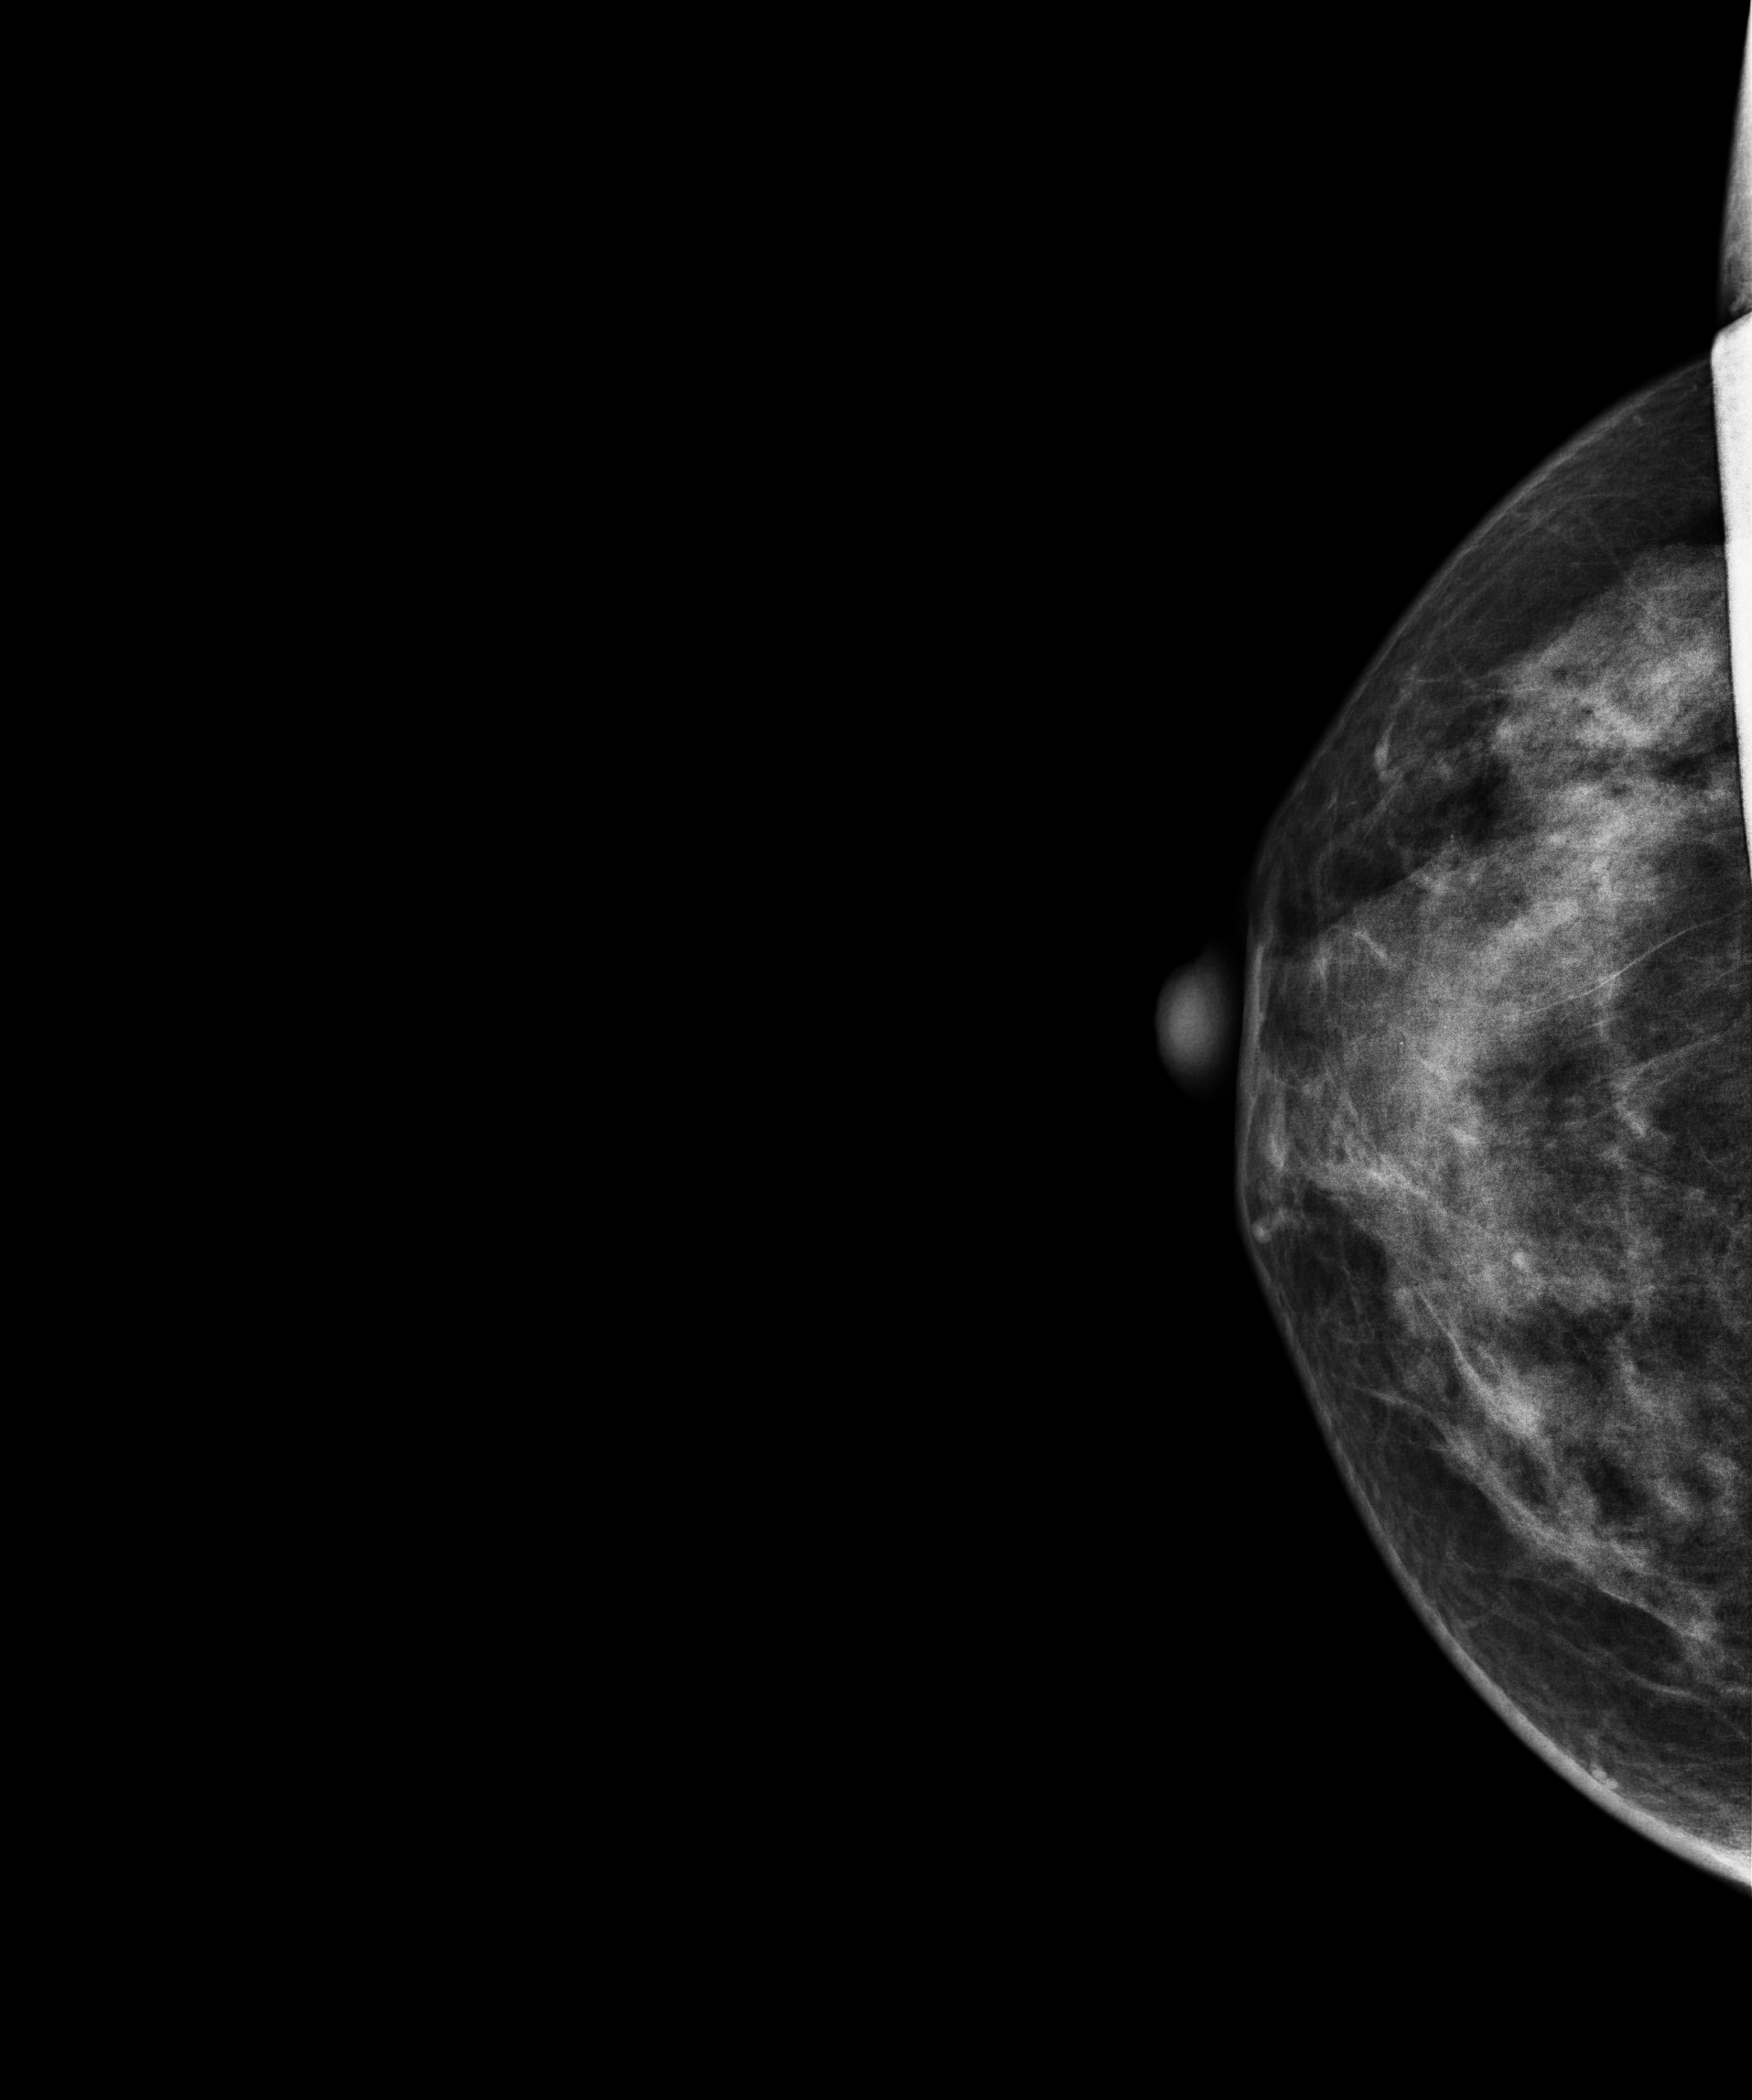
Mammogram, right breast, cranio-caudal view. 32 y/o patient.
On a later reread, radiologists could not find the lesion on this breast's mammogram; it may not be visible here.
This breast has a mass, biopsy-confirmed benign.